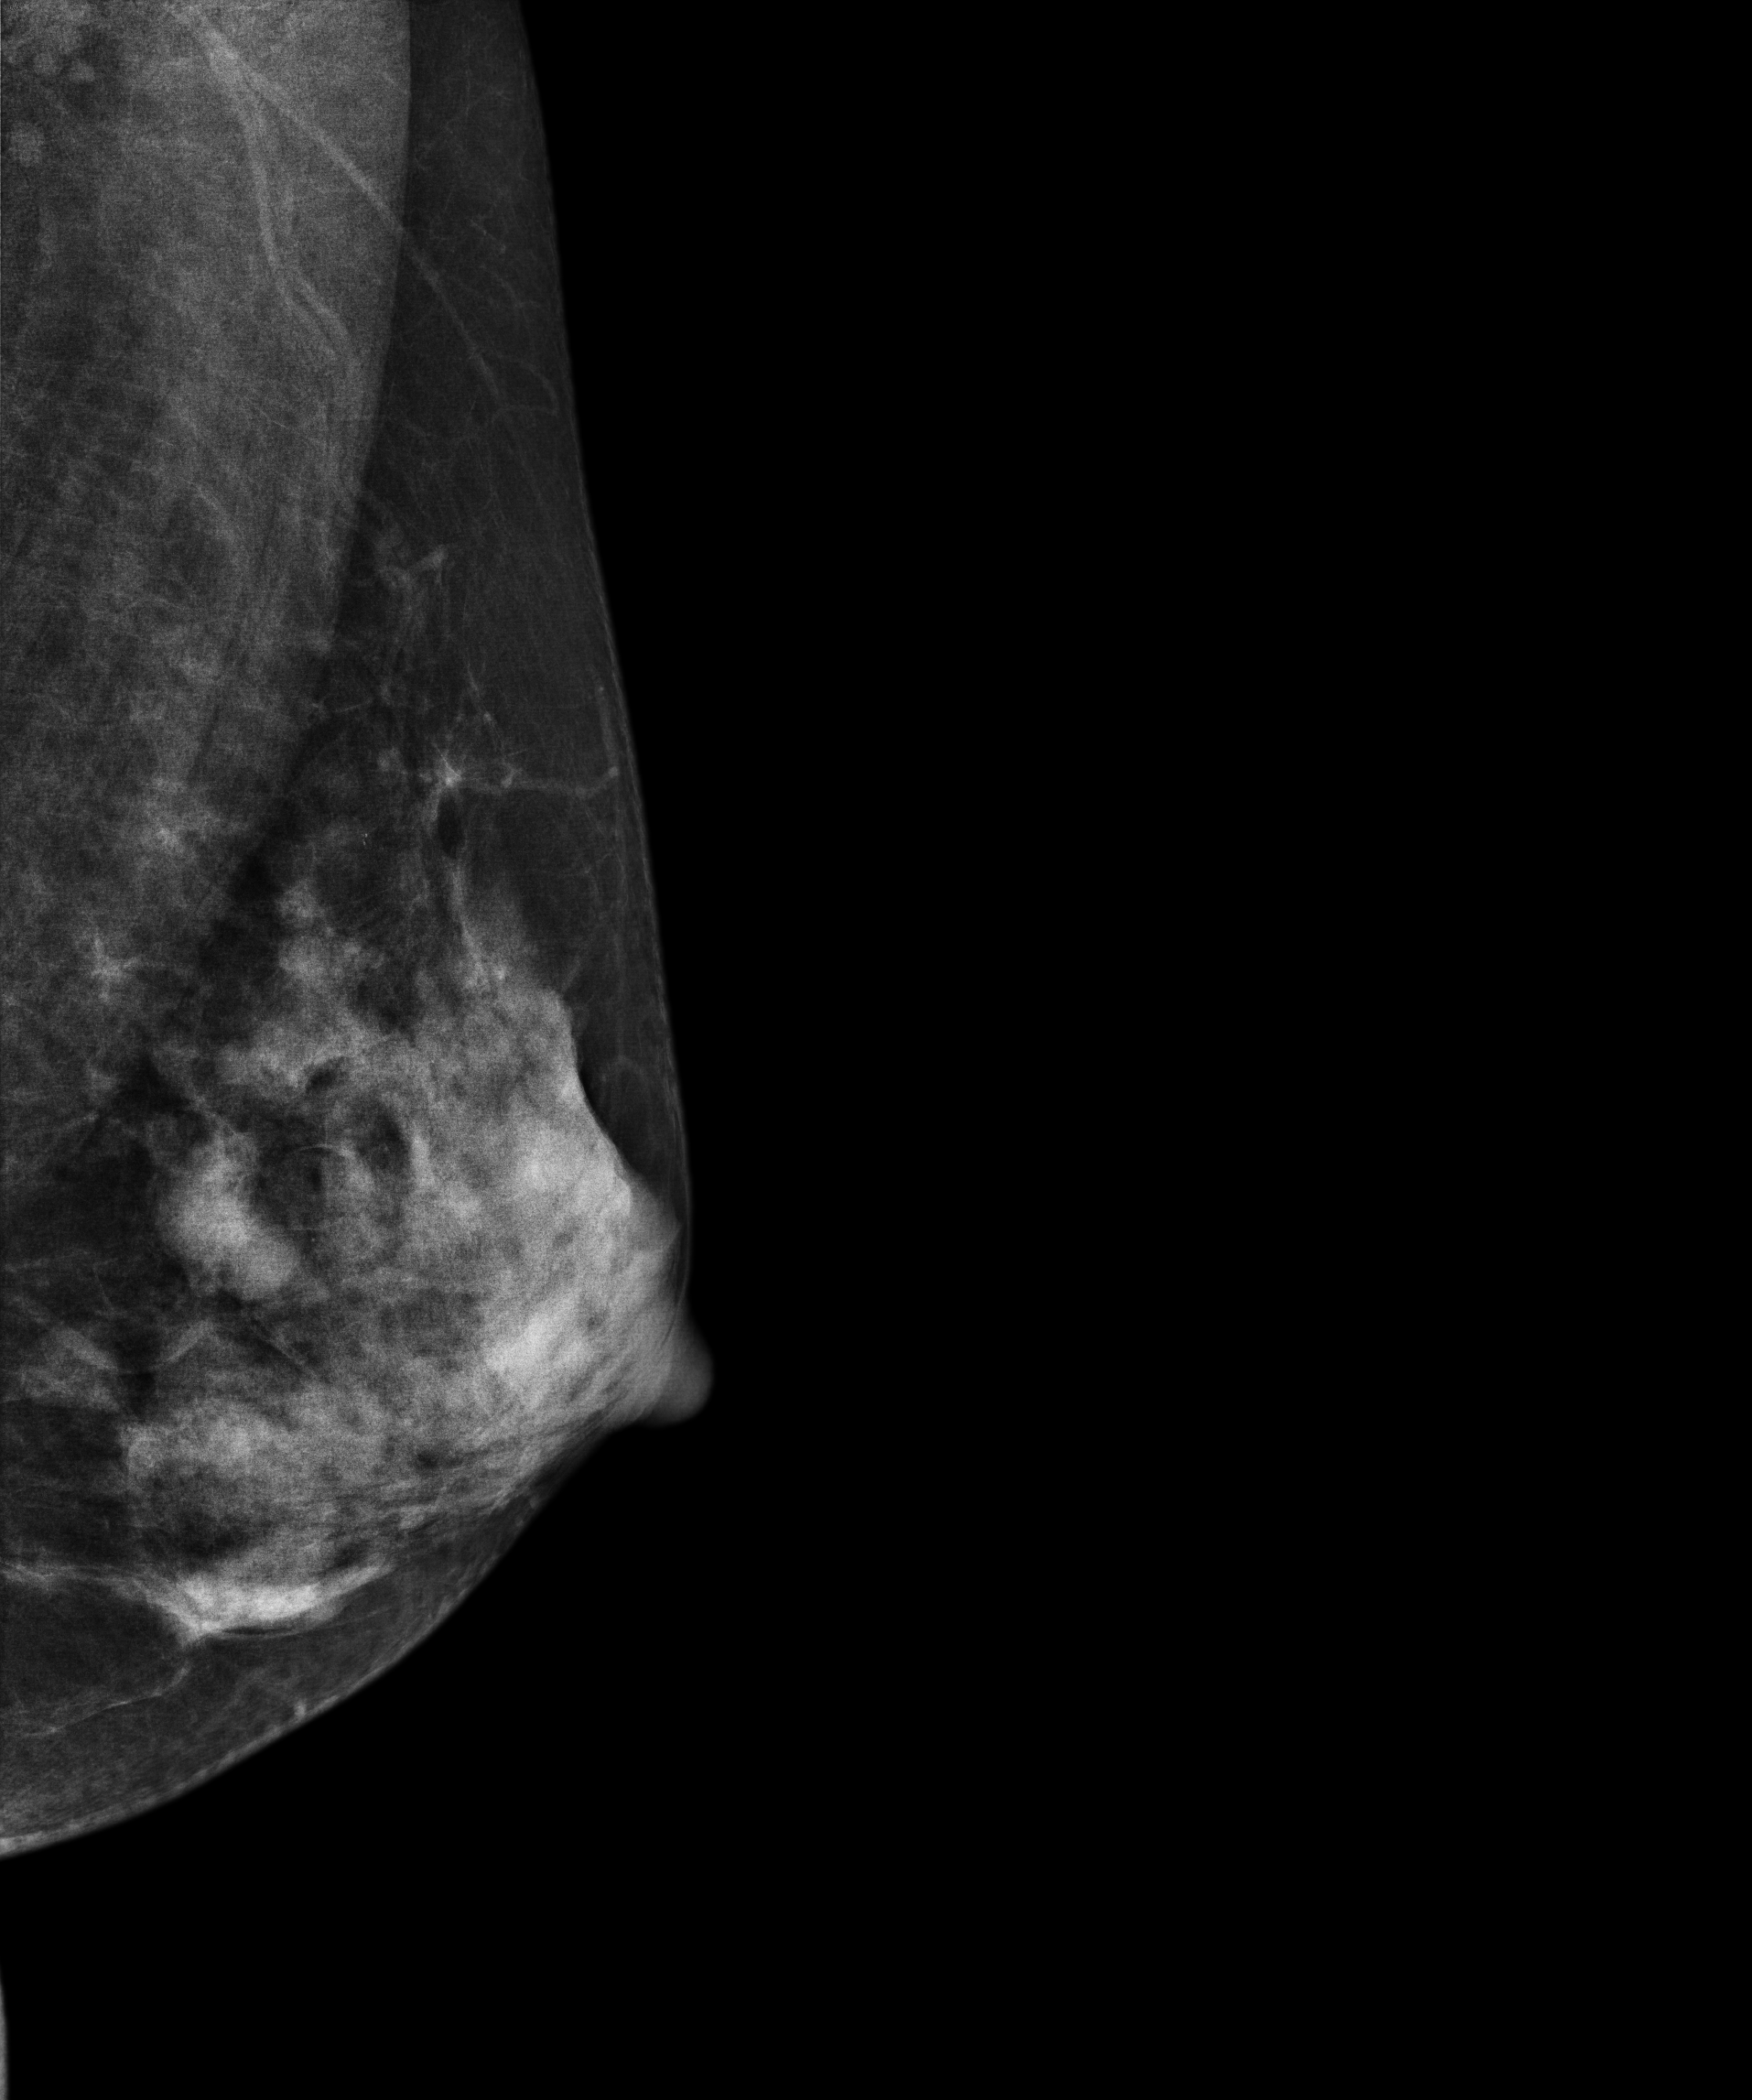
MLO mammogram of the left breast. 48 y/o patient.
This breast has a mass, biopsy-proven benign.